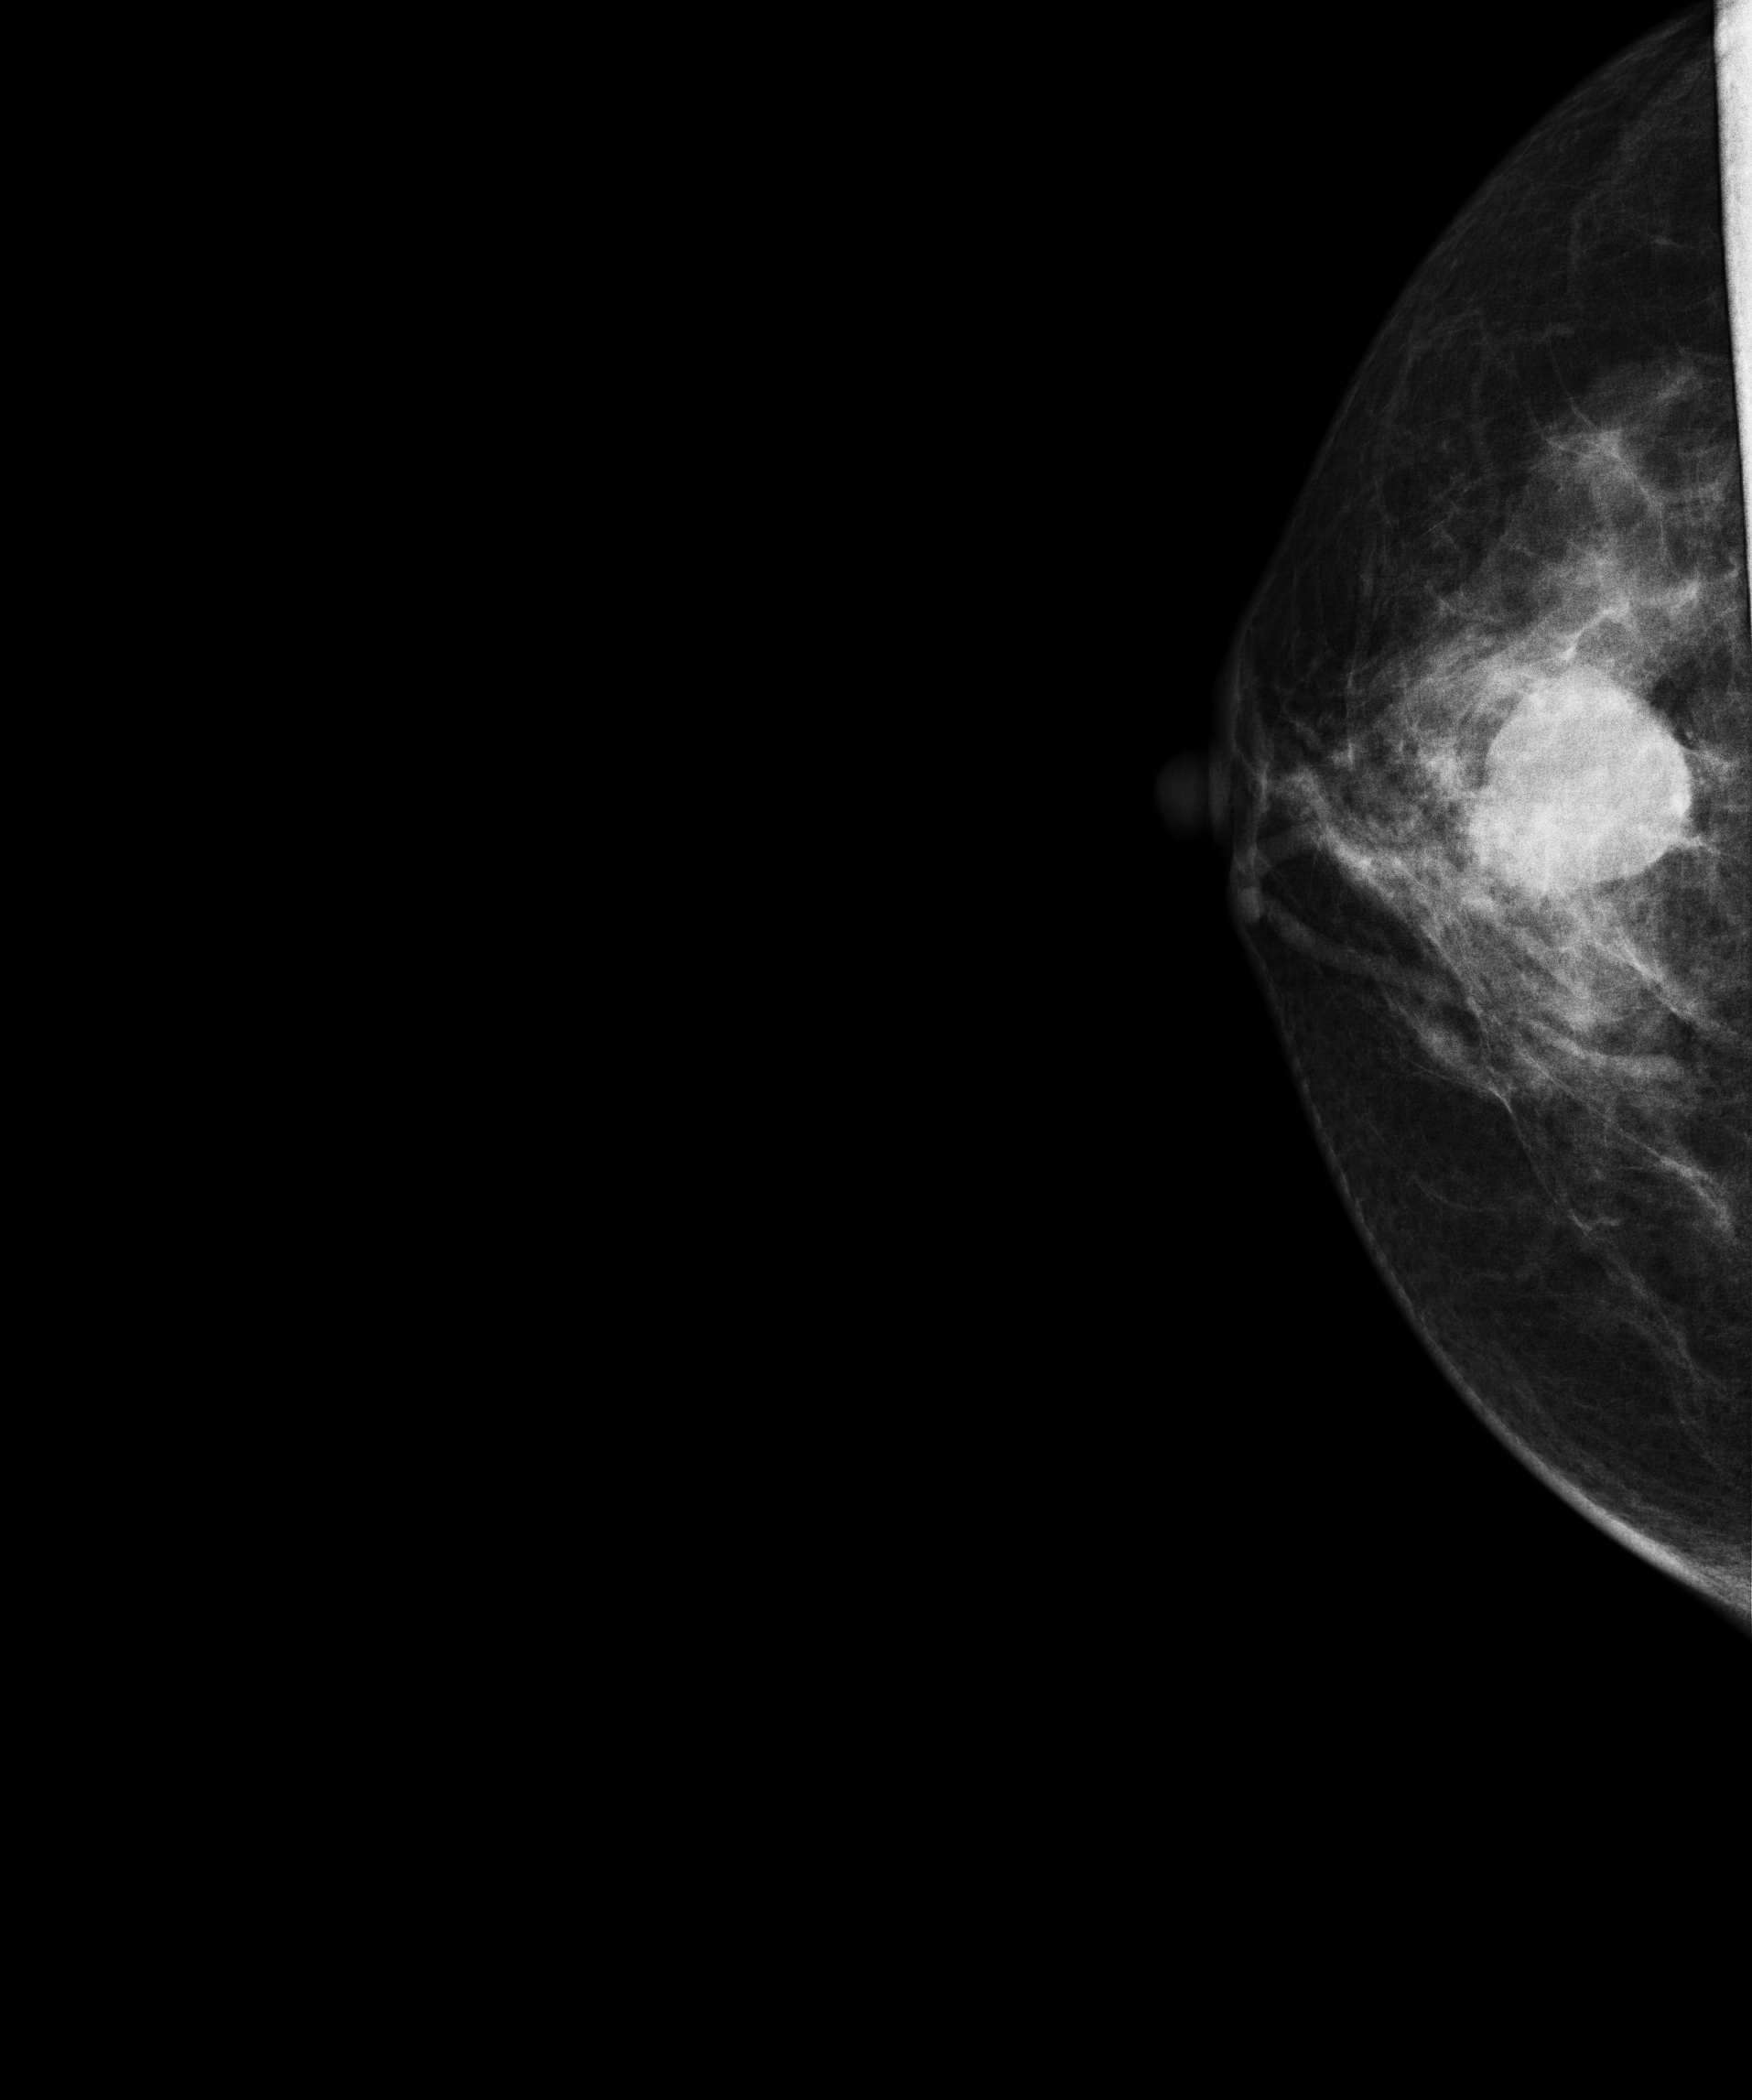
Right-breast mammogram, CC. 59-year-old patient.
This breast has a mass, histologically confirmed malignant.